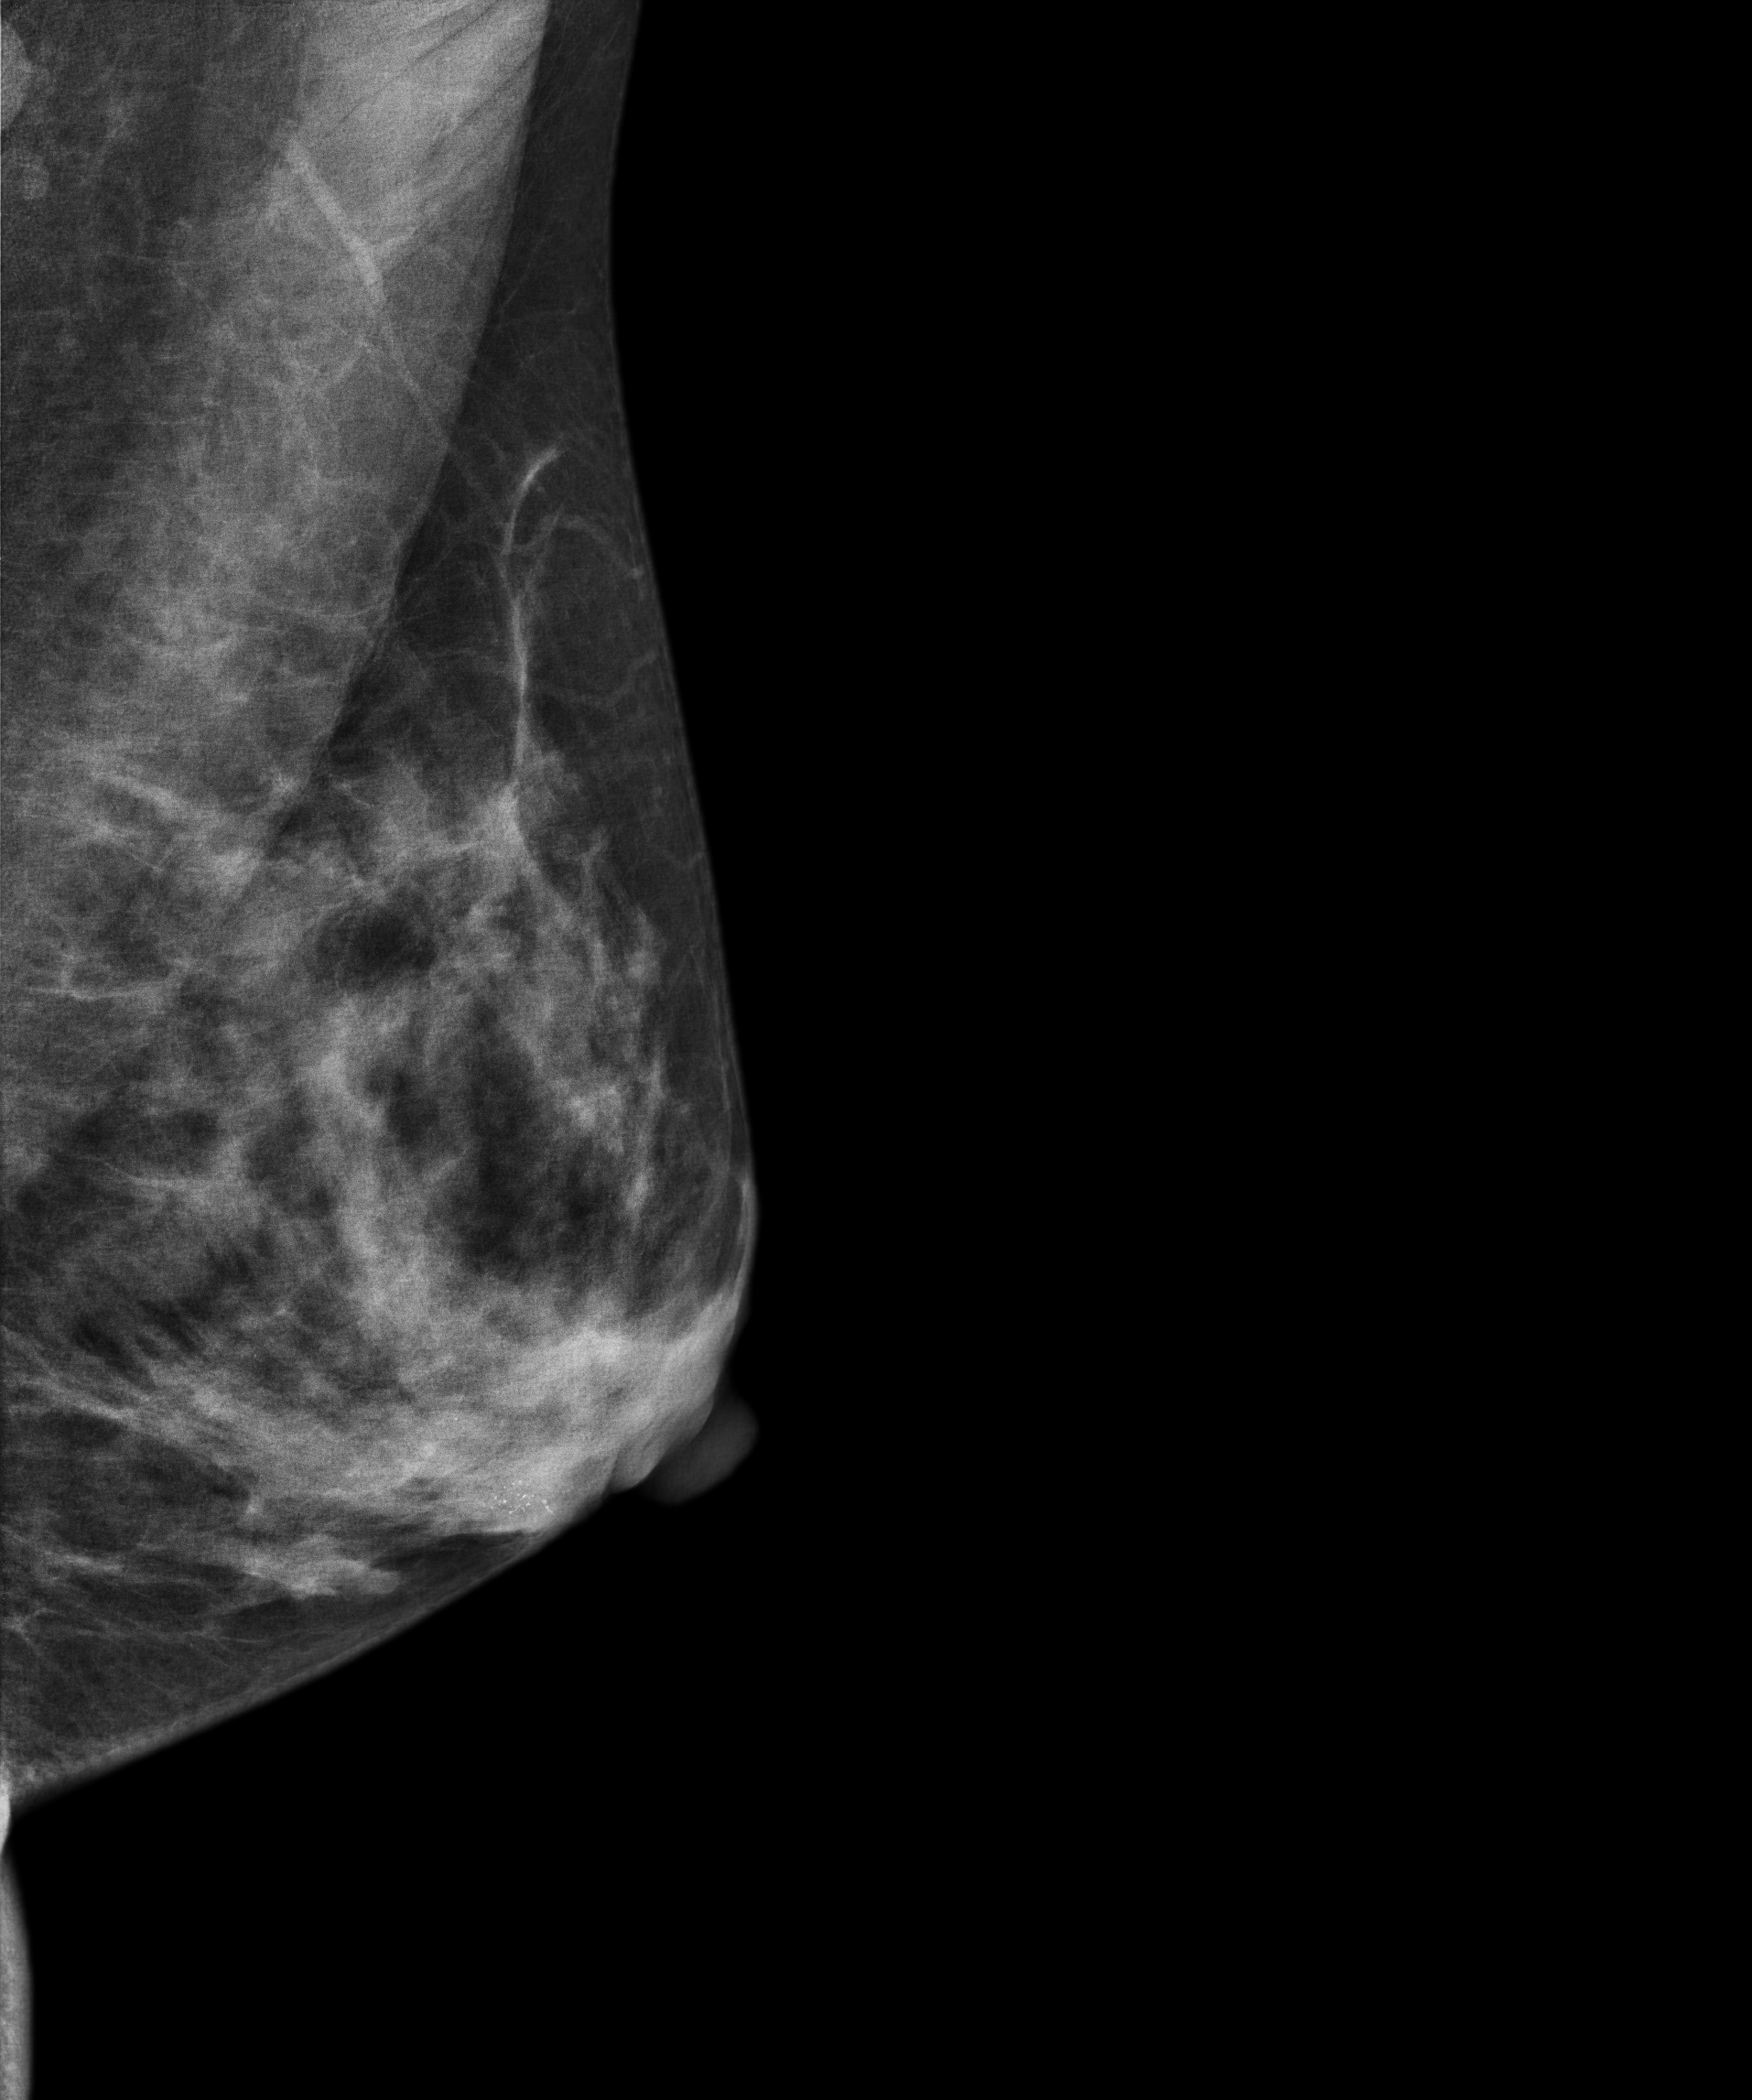
Digital mammography. Left breast, MLO projection. 36-year-old patient.
This breast has a mass and calcifications, pathology-confirmed malignant. Molecular subtype: luminal B.